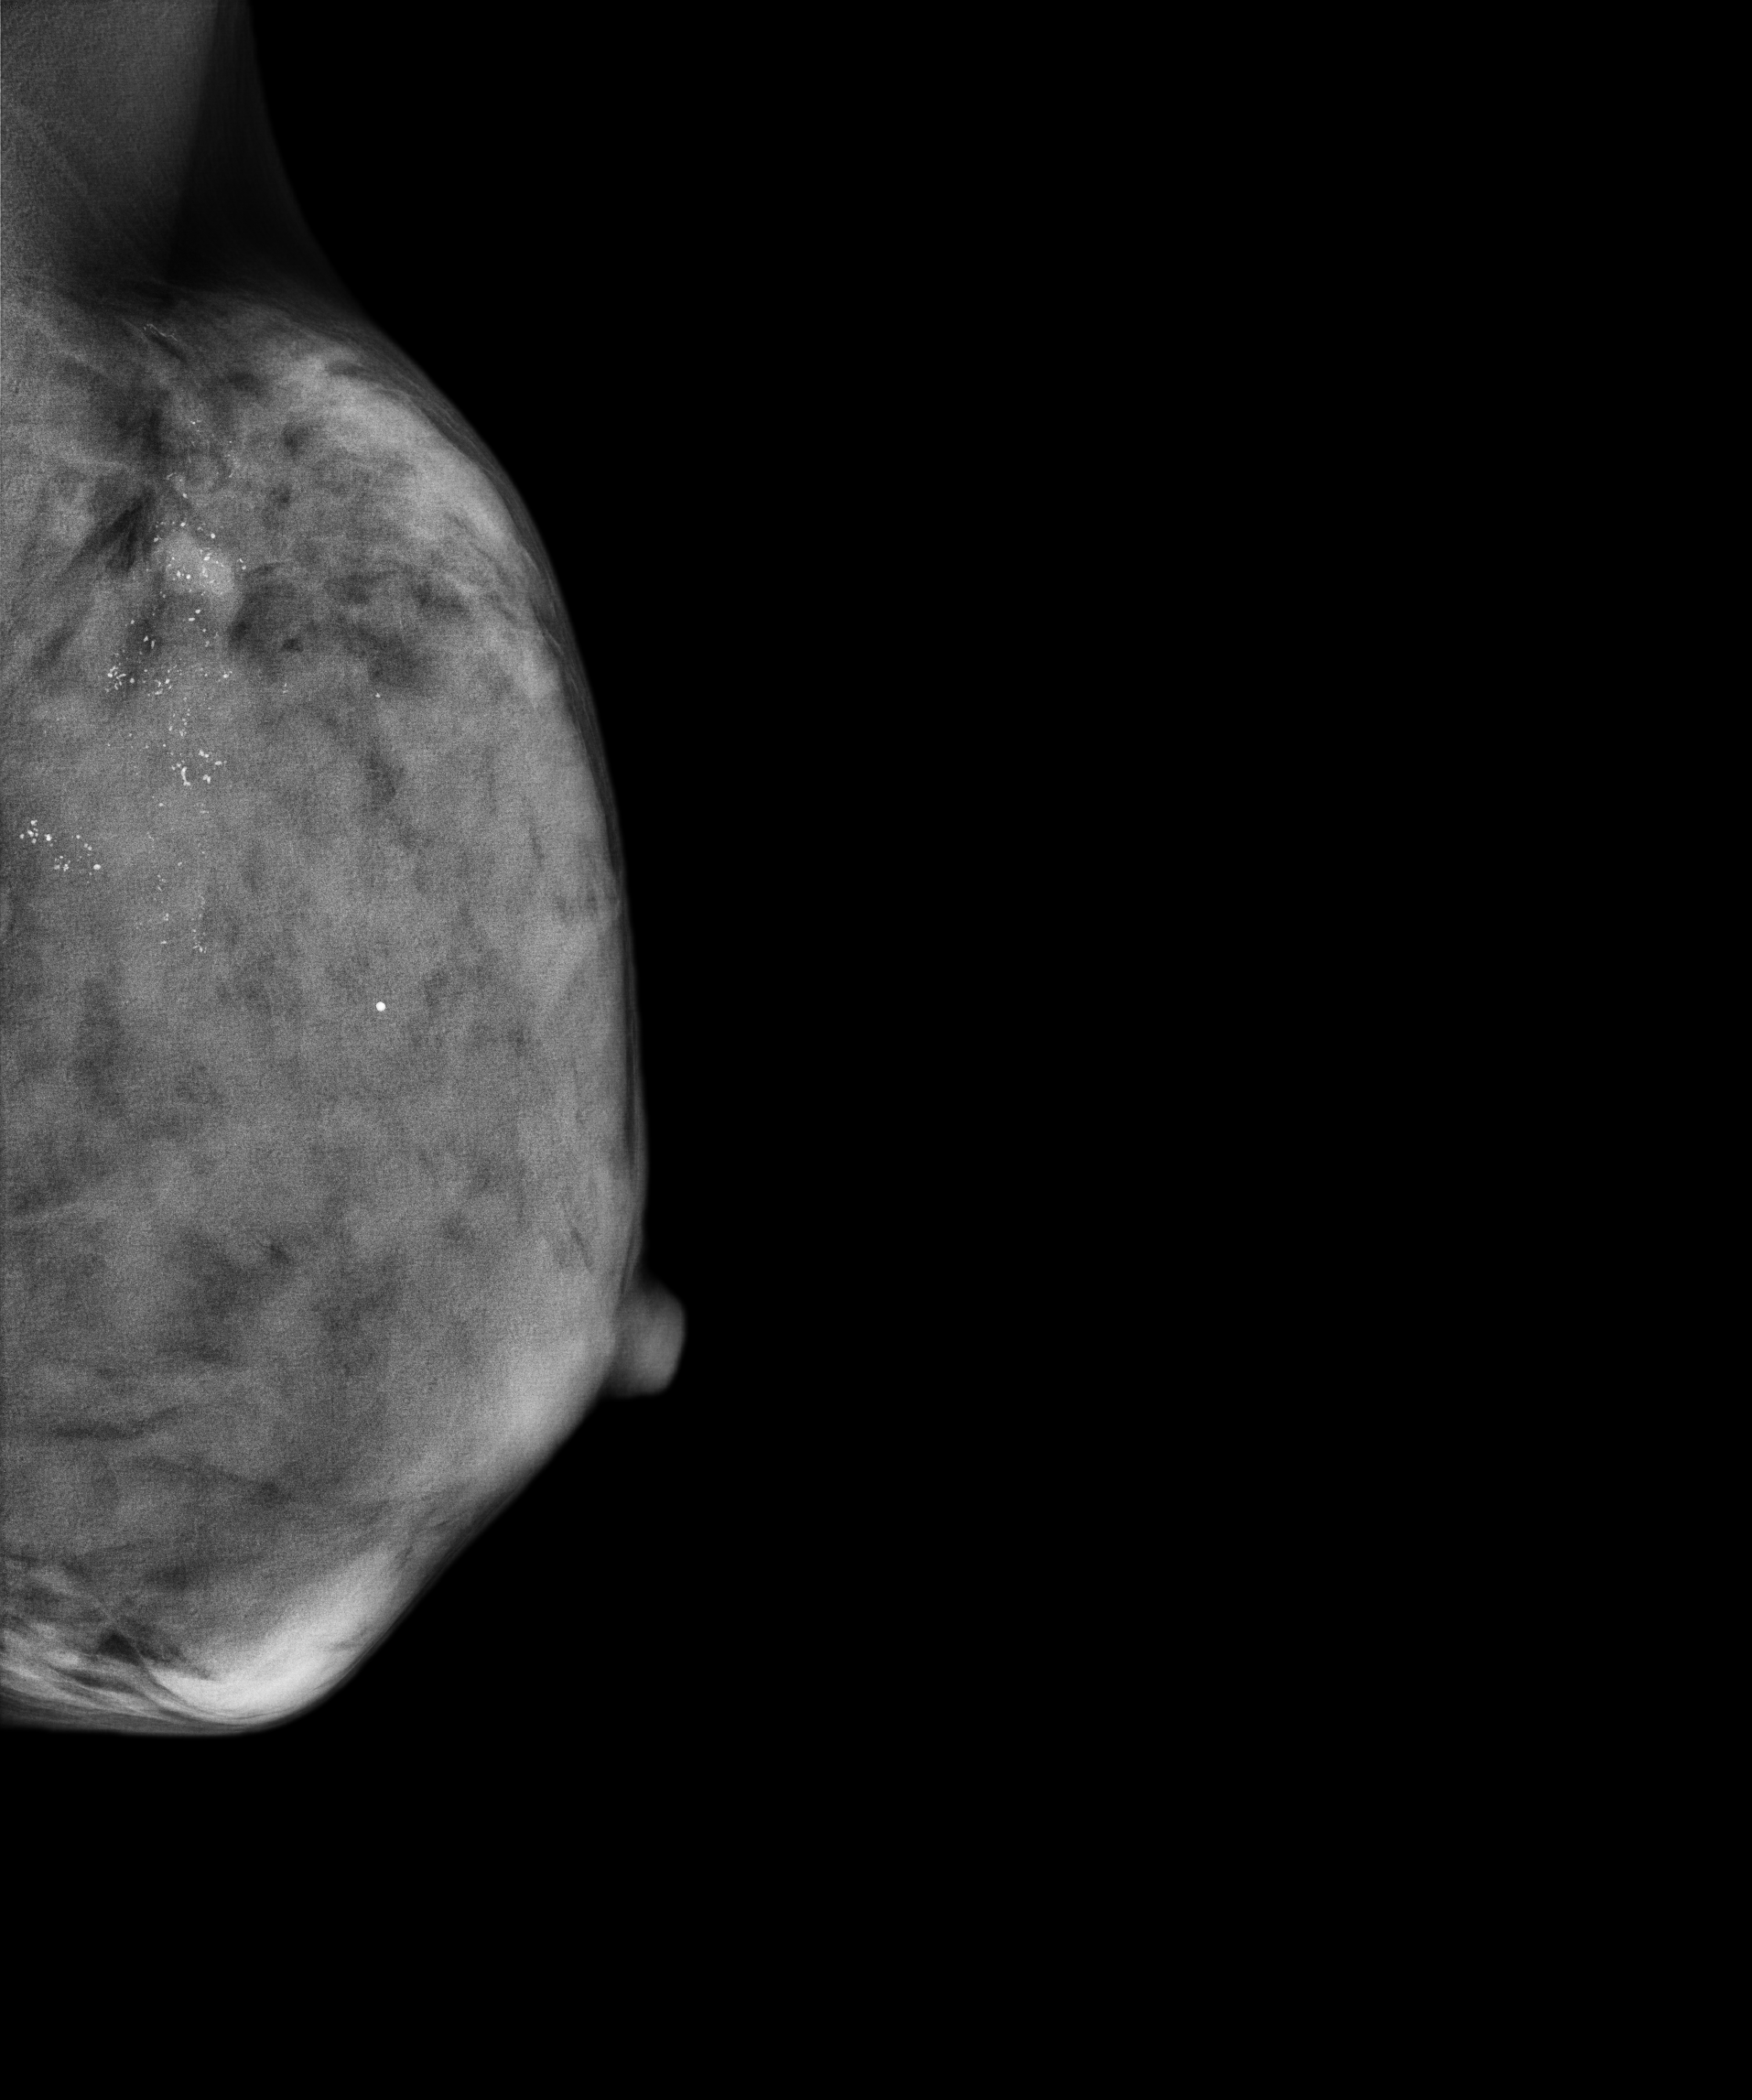
Mammogram — left medio-lateral oblique. 46 y/o patient.
This breast has calcifications, histologically confirmed malignant. Molecular subtype: luminal B.